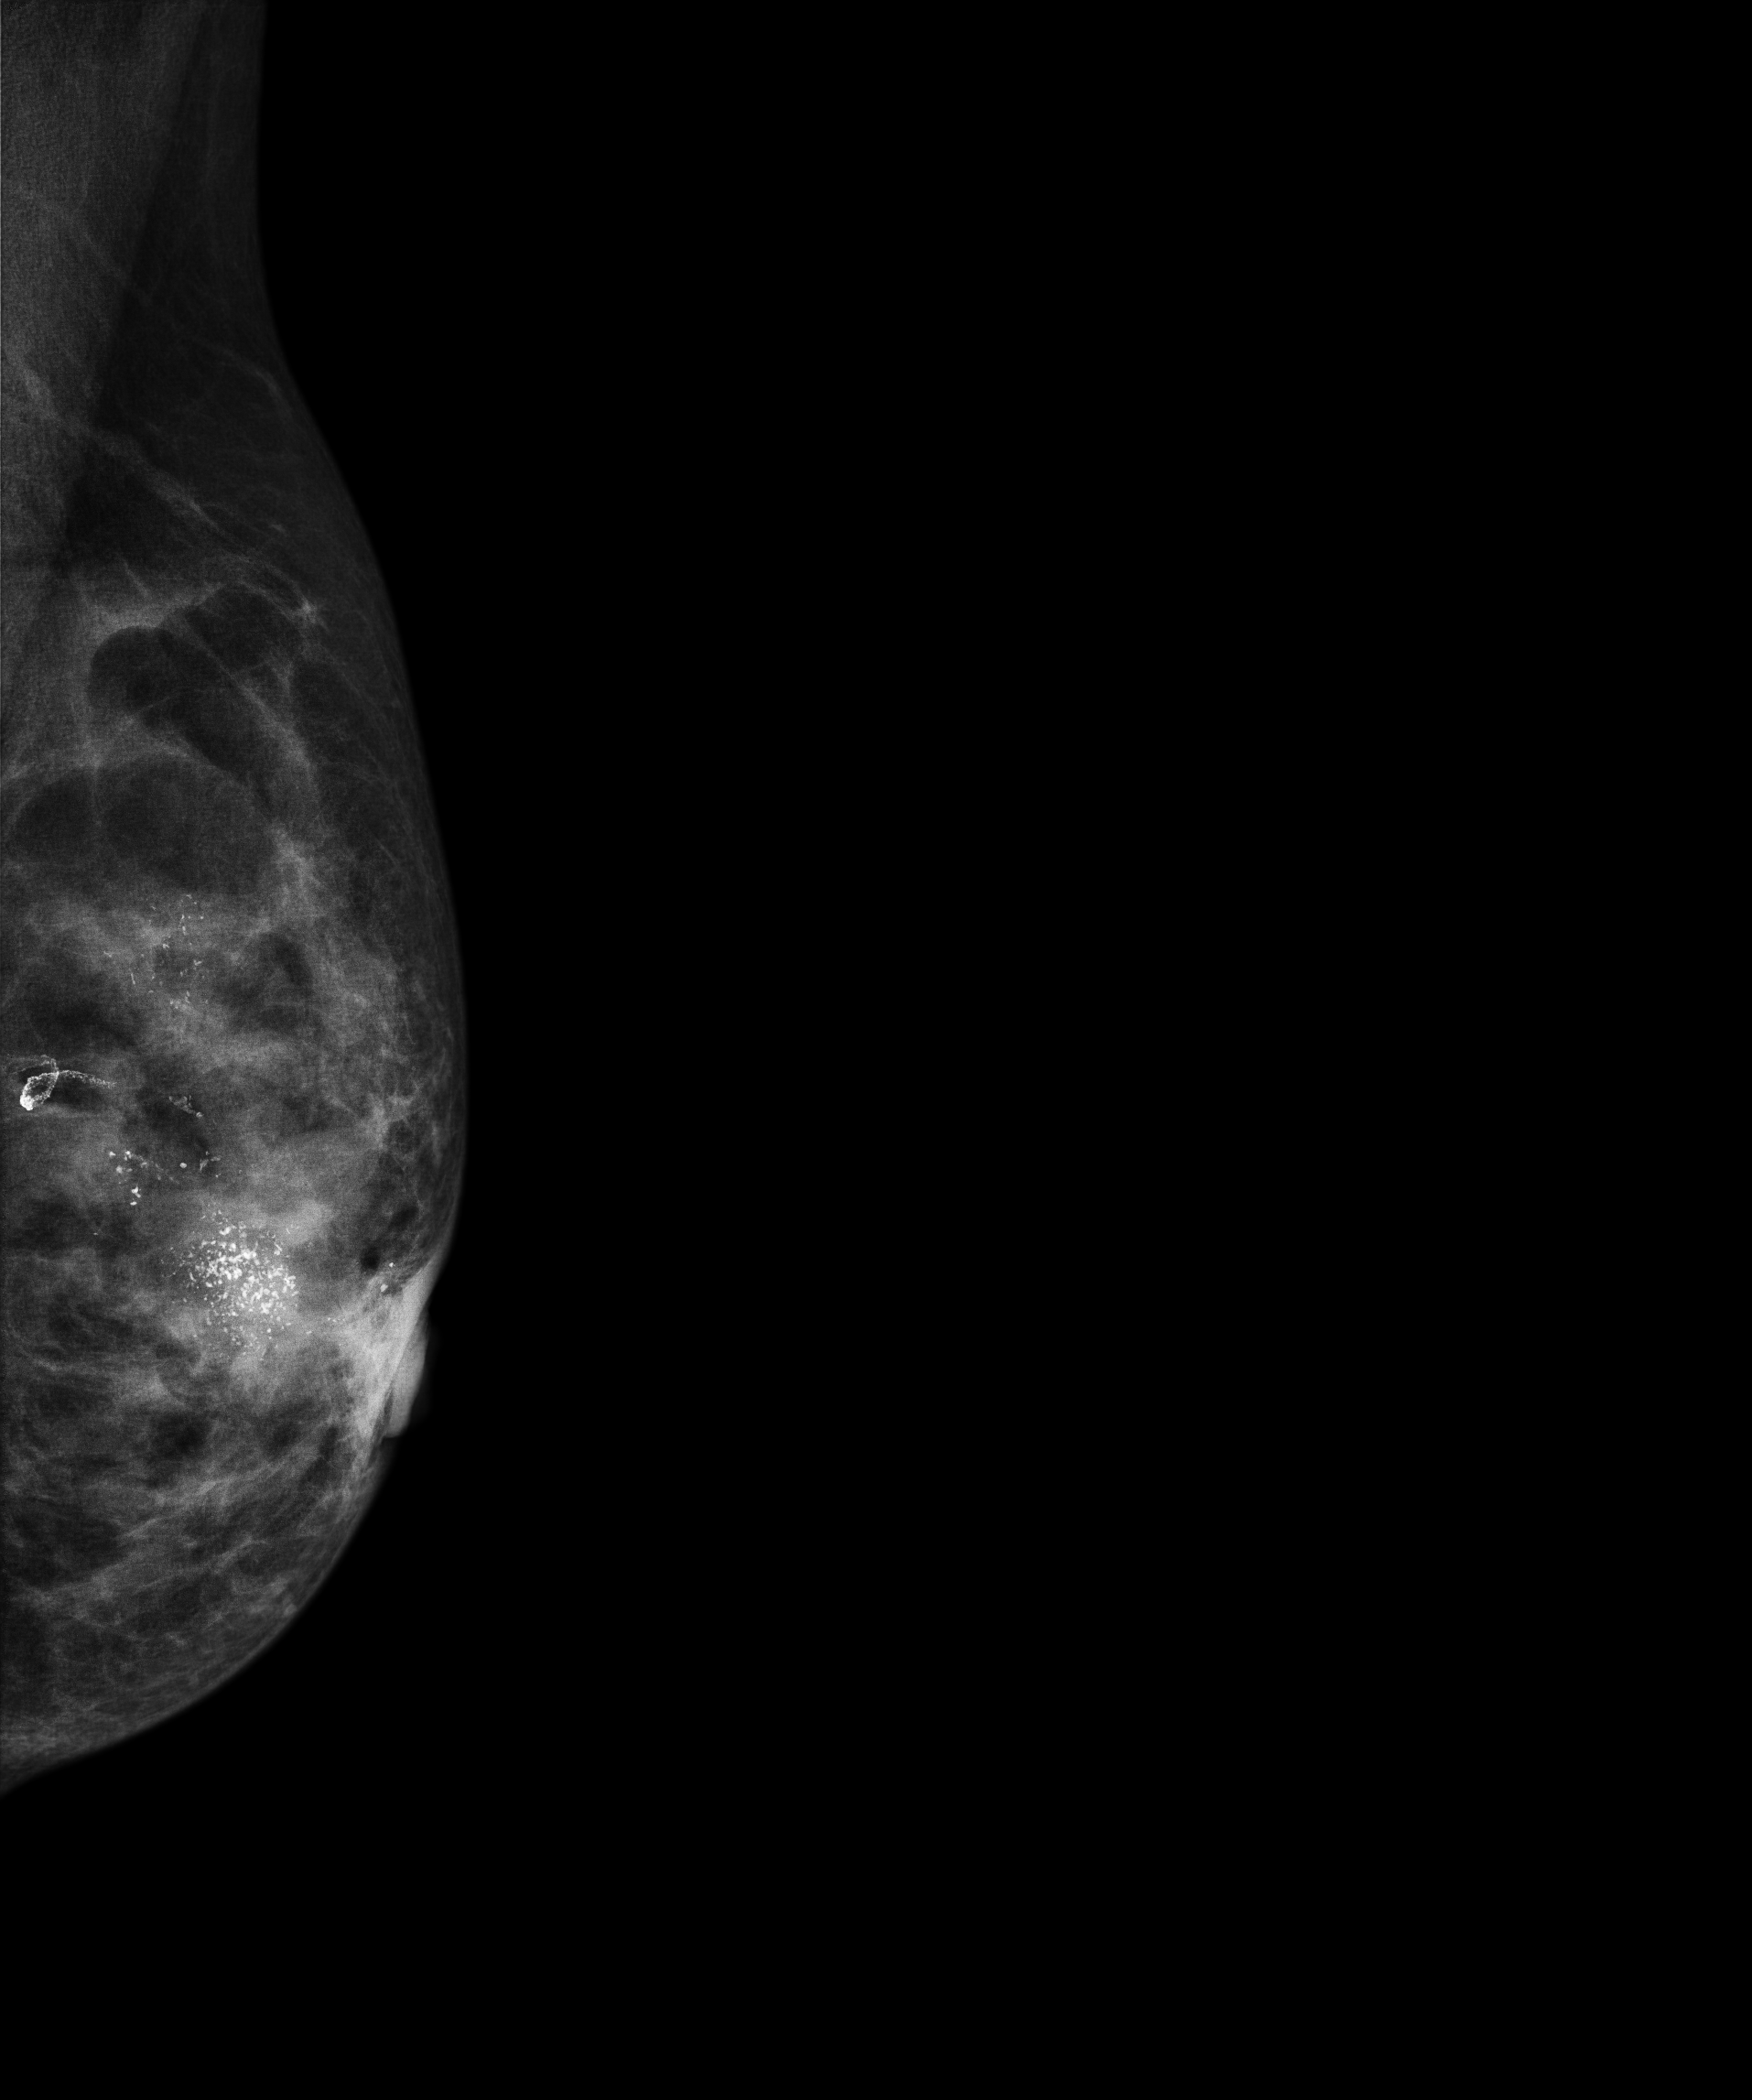
Mammogram, left breast, MLO view. 64-year-old patient.
This breast has calcifications, biopsy-confirmed malignant. Molecular subtype: luminal B.